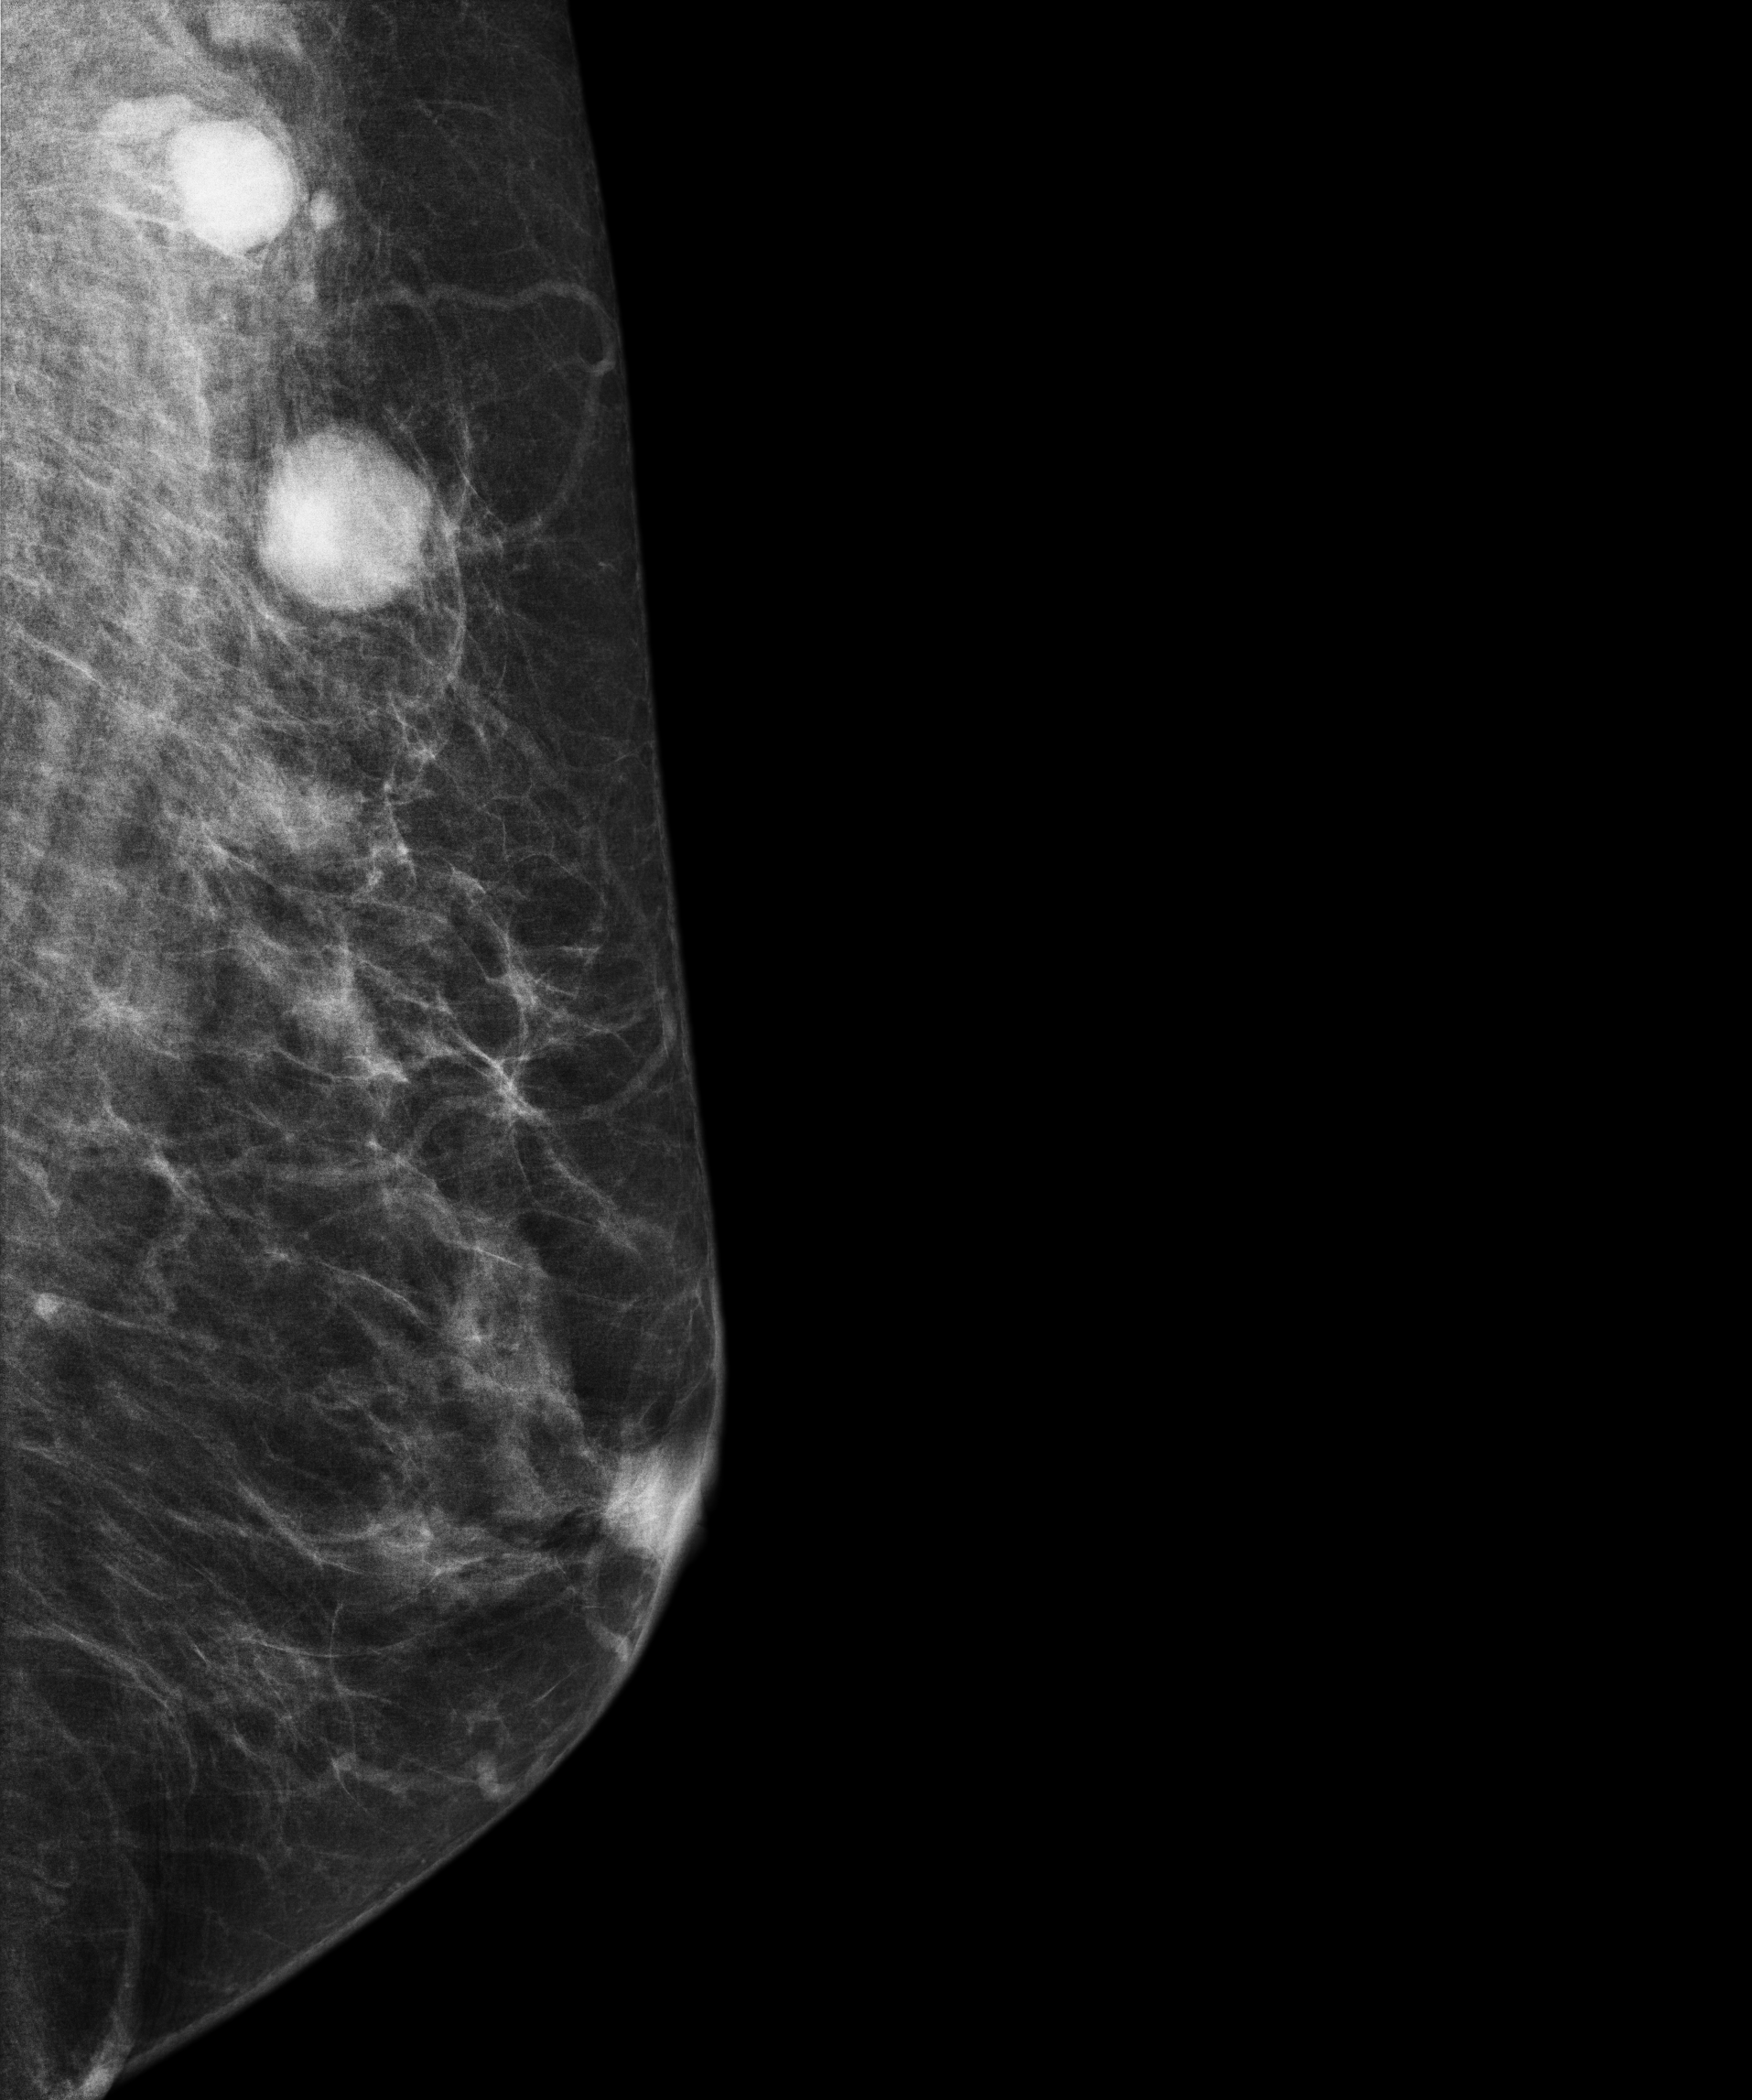
Digital mammography. Left breast, medio-lateral oblique projection. Patient age 66.
This breast has a mass, pathology-confirmed malignant.